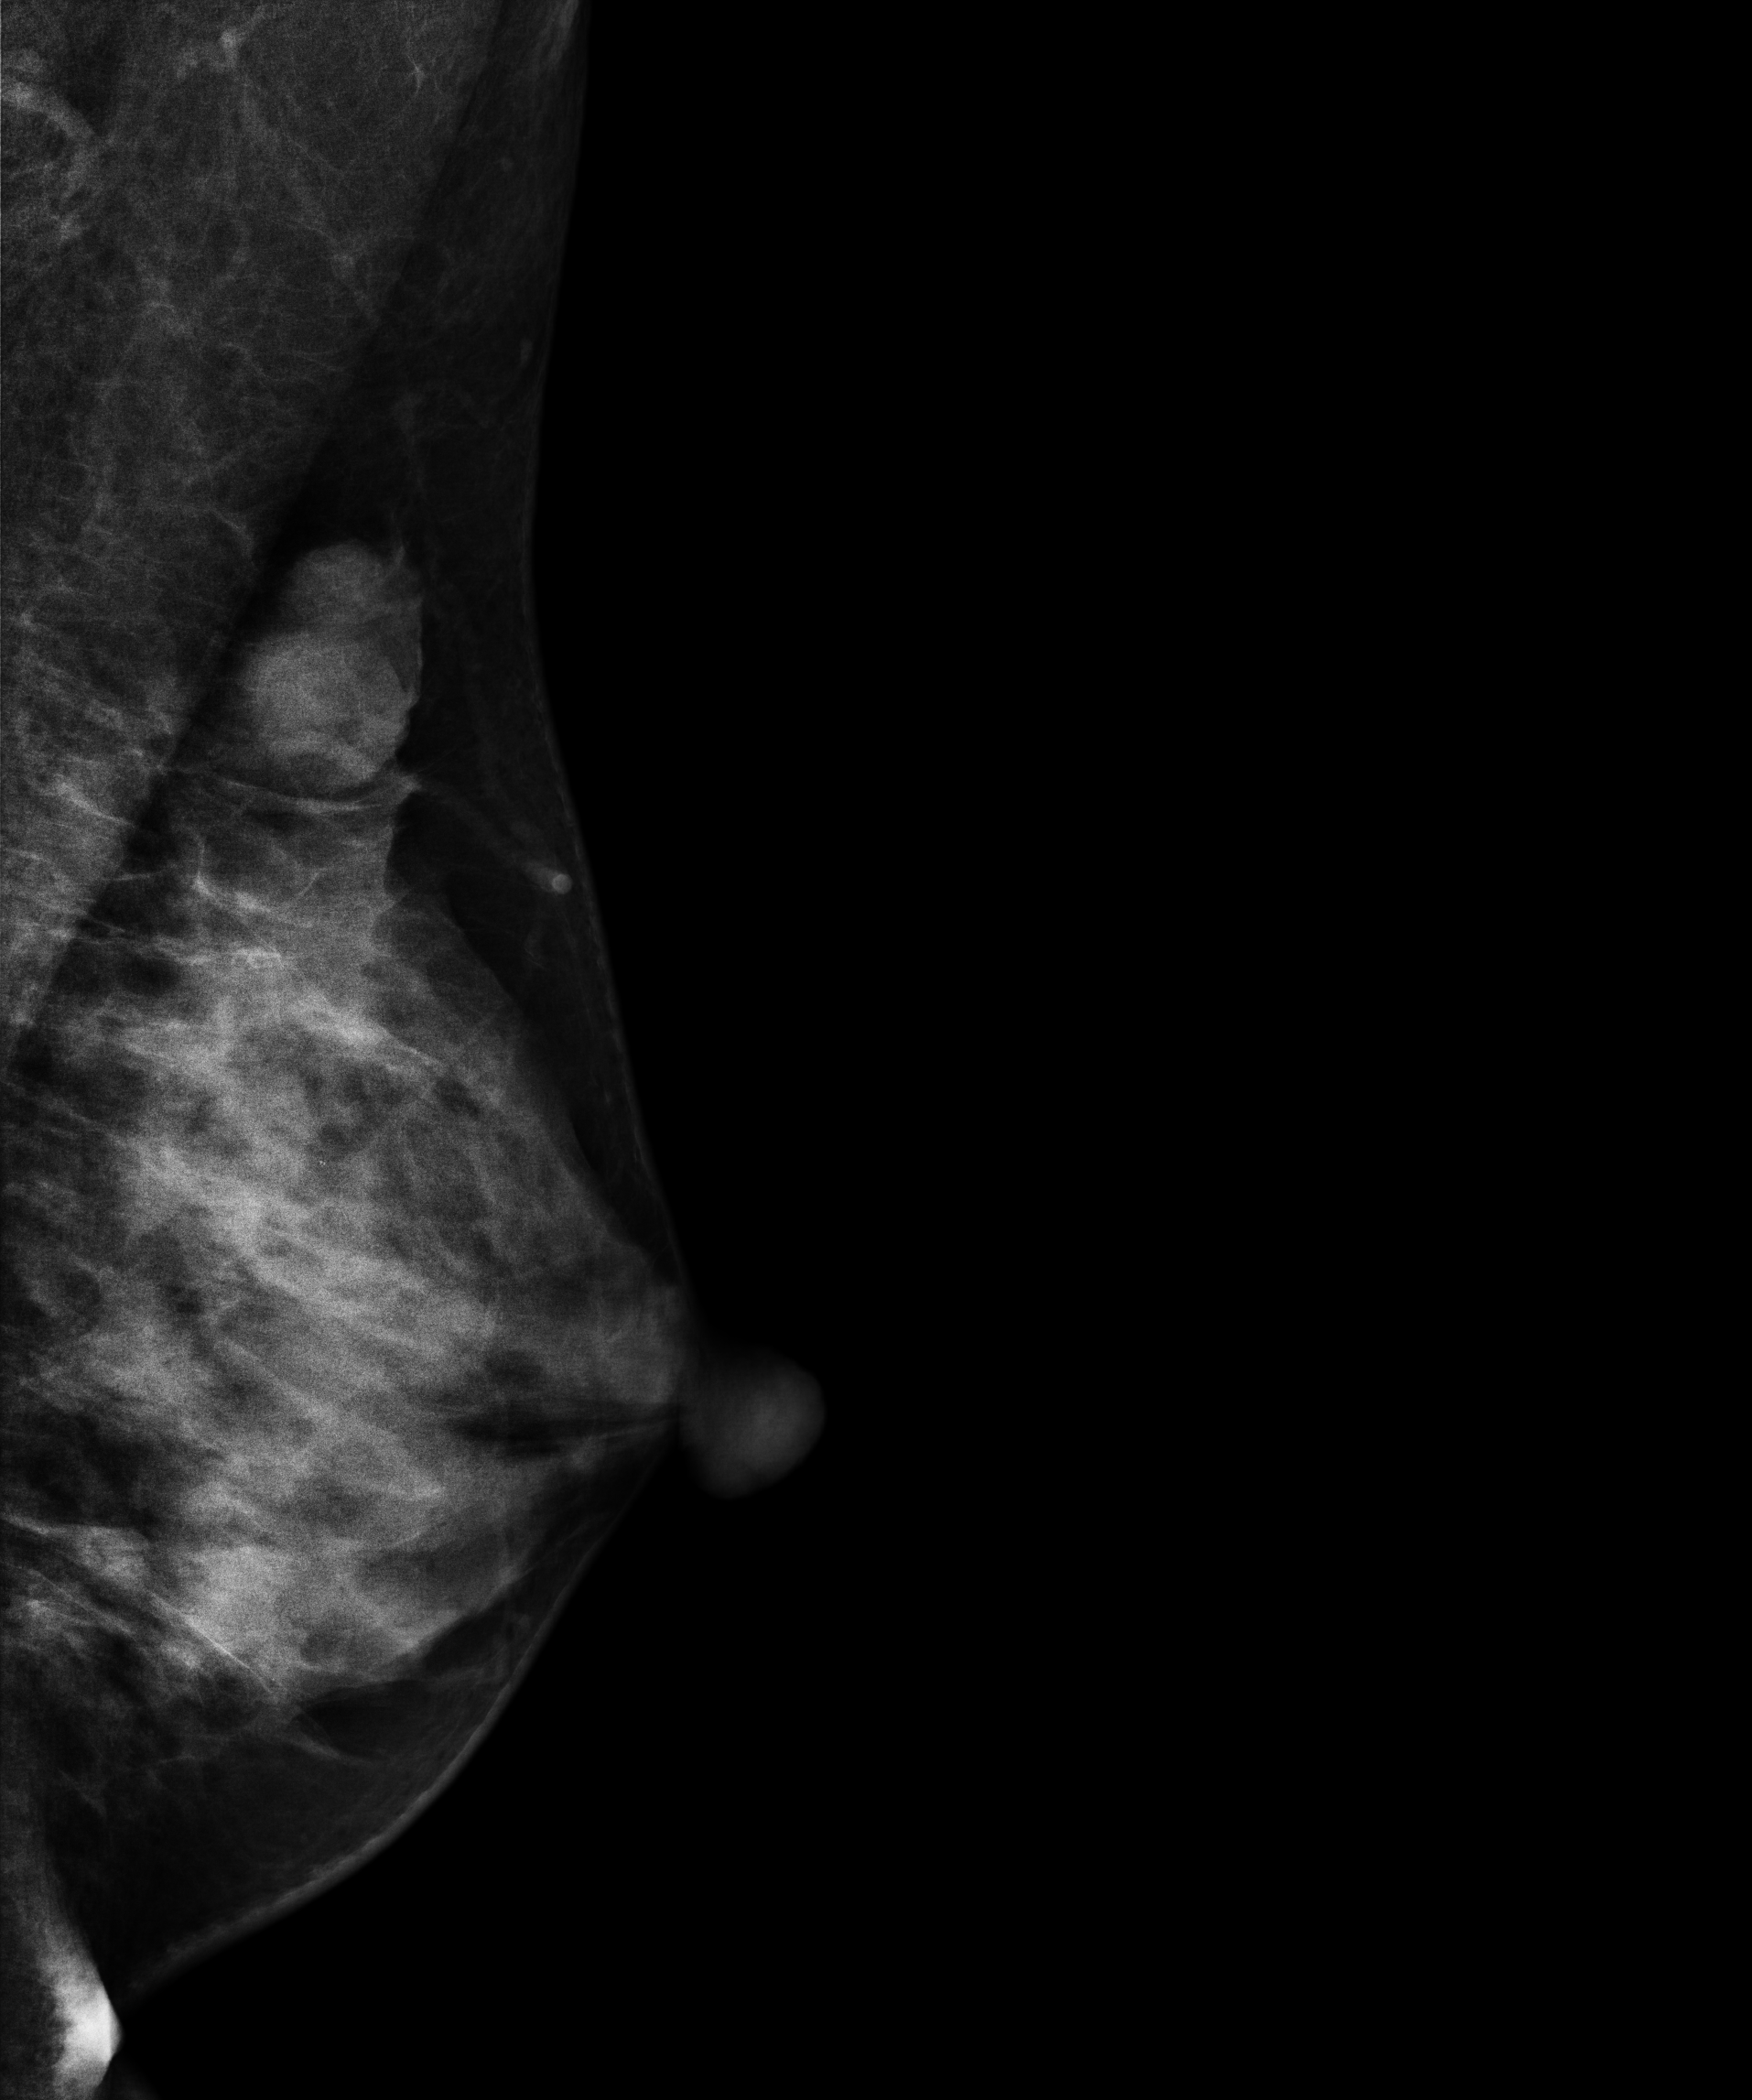
MLO mammogram of the left breast. 41 y/o patient.
This breast has a mass, histologically confirmed benign.